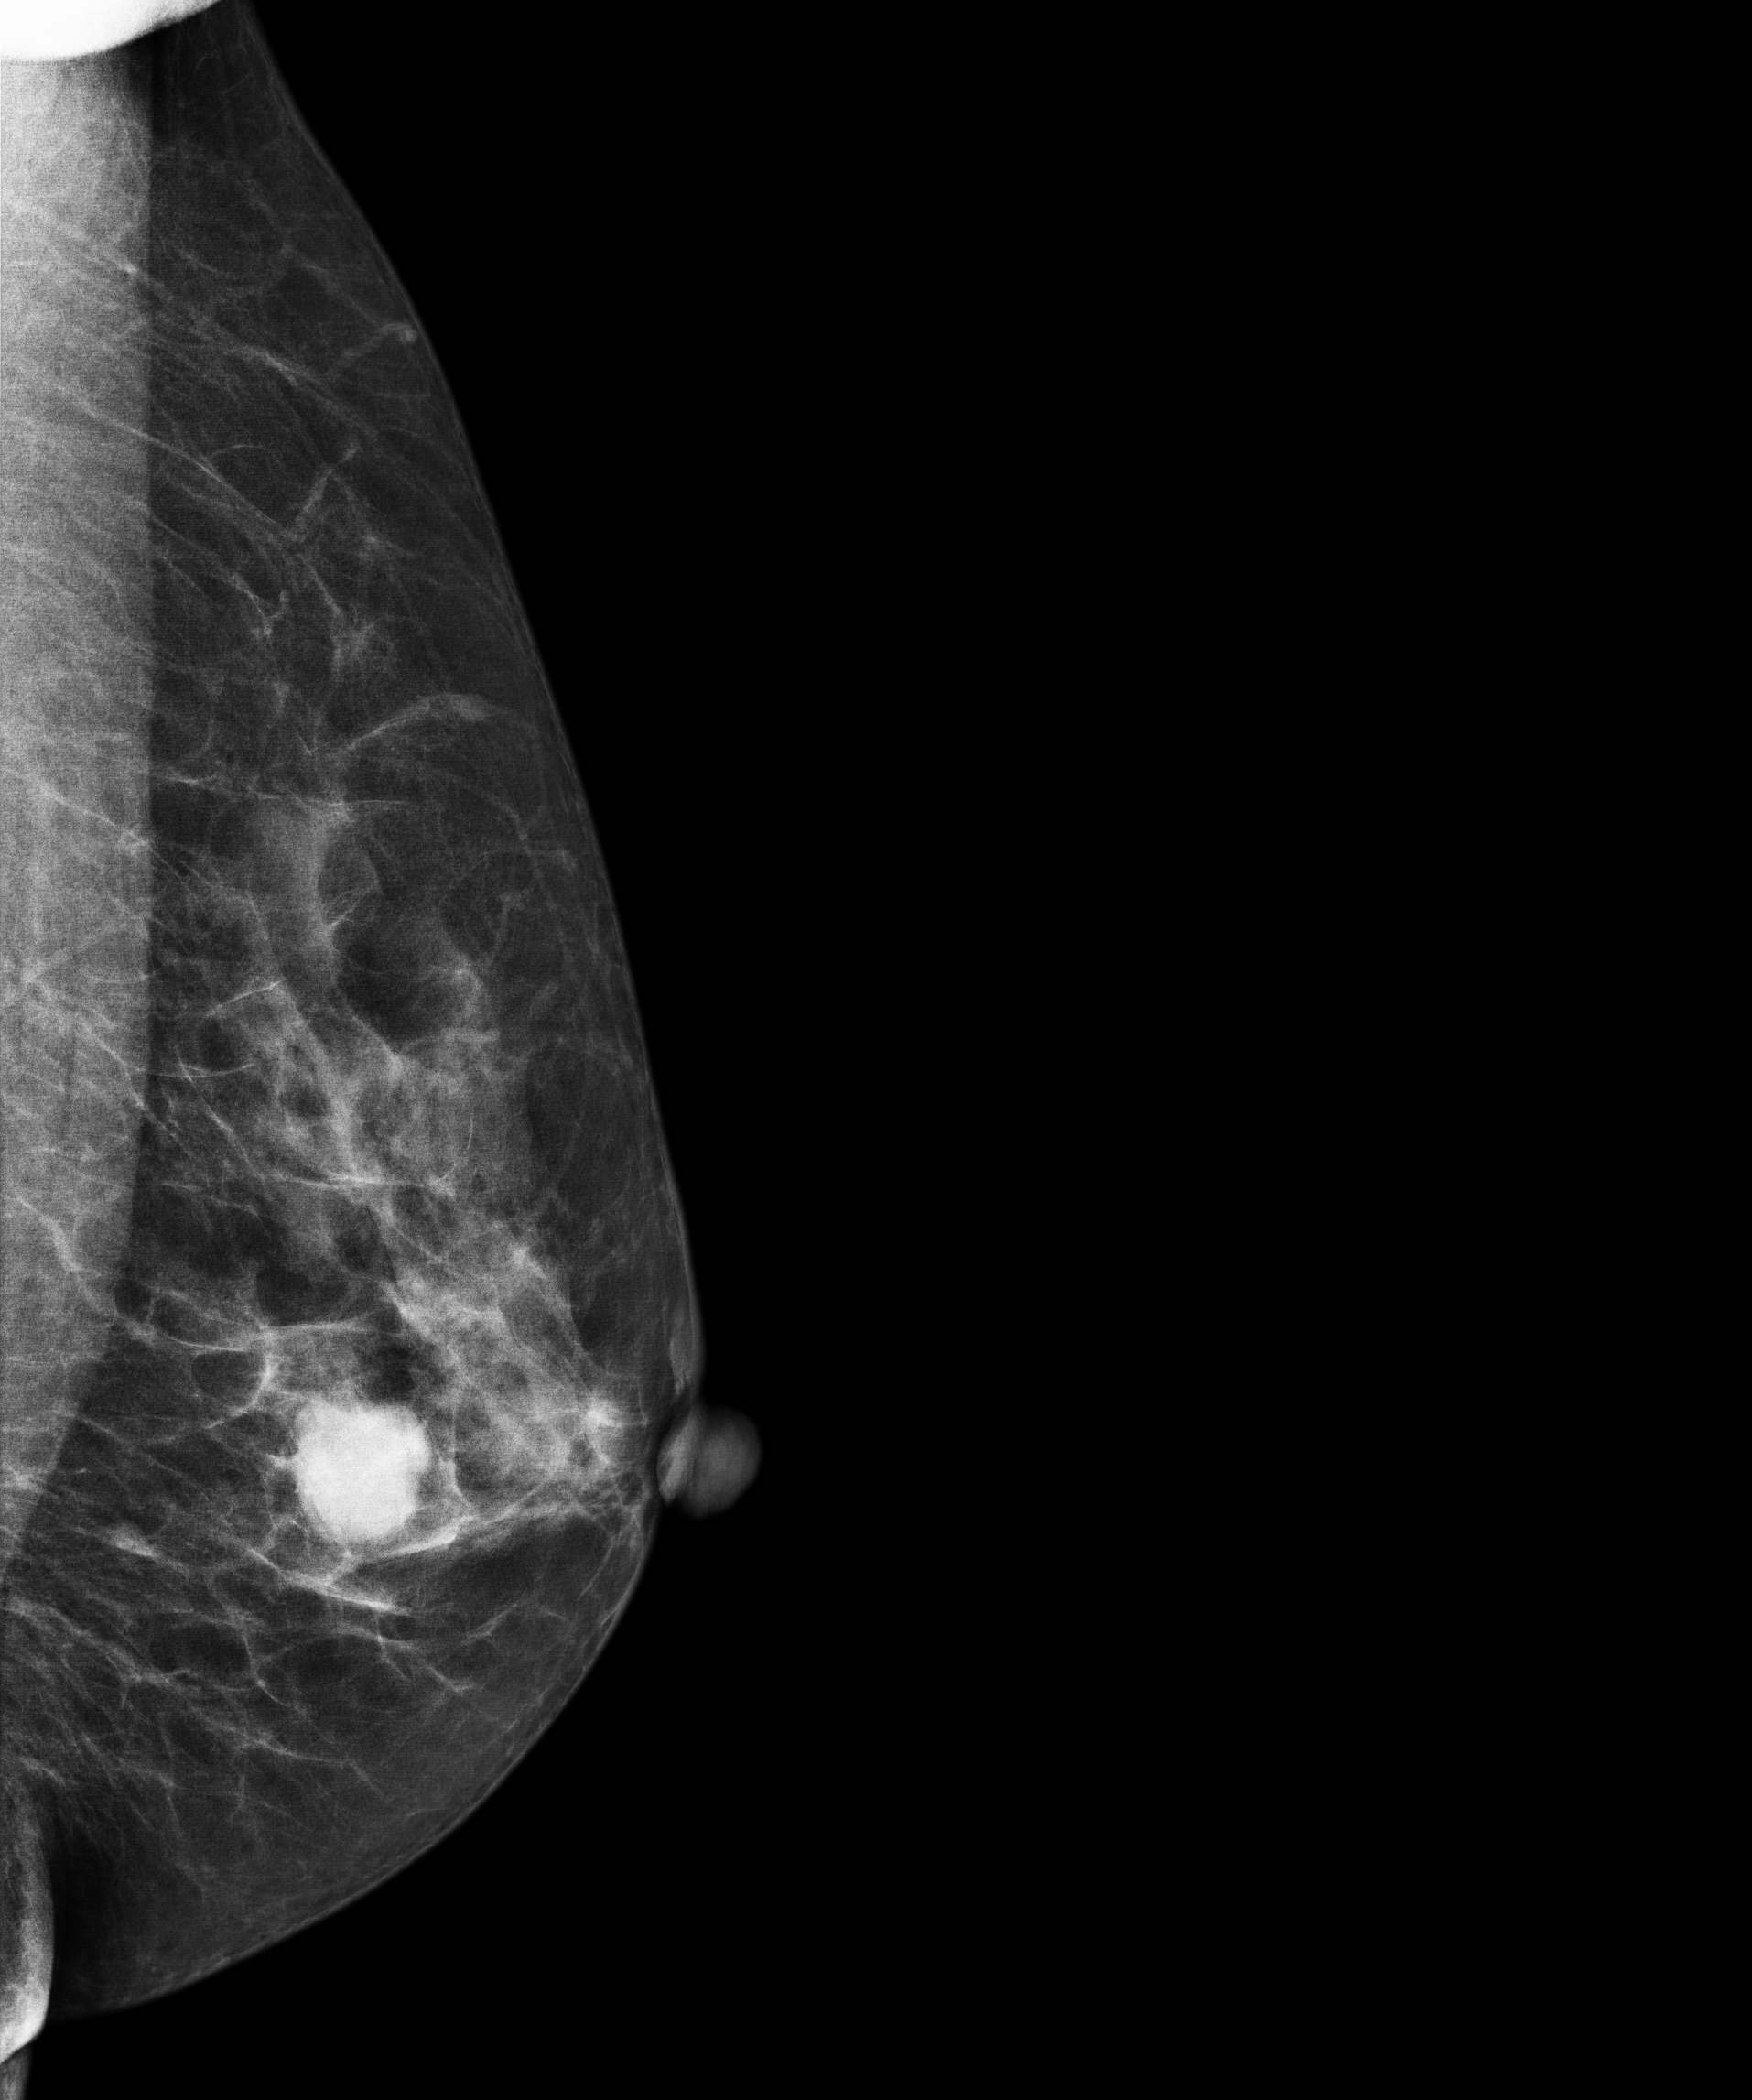
MLO mammogram of the left breast. 50 y/o patient.
This breast has a mass, biopsy-confirmed malignant.